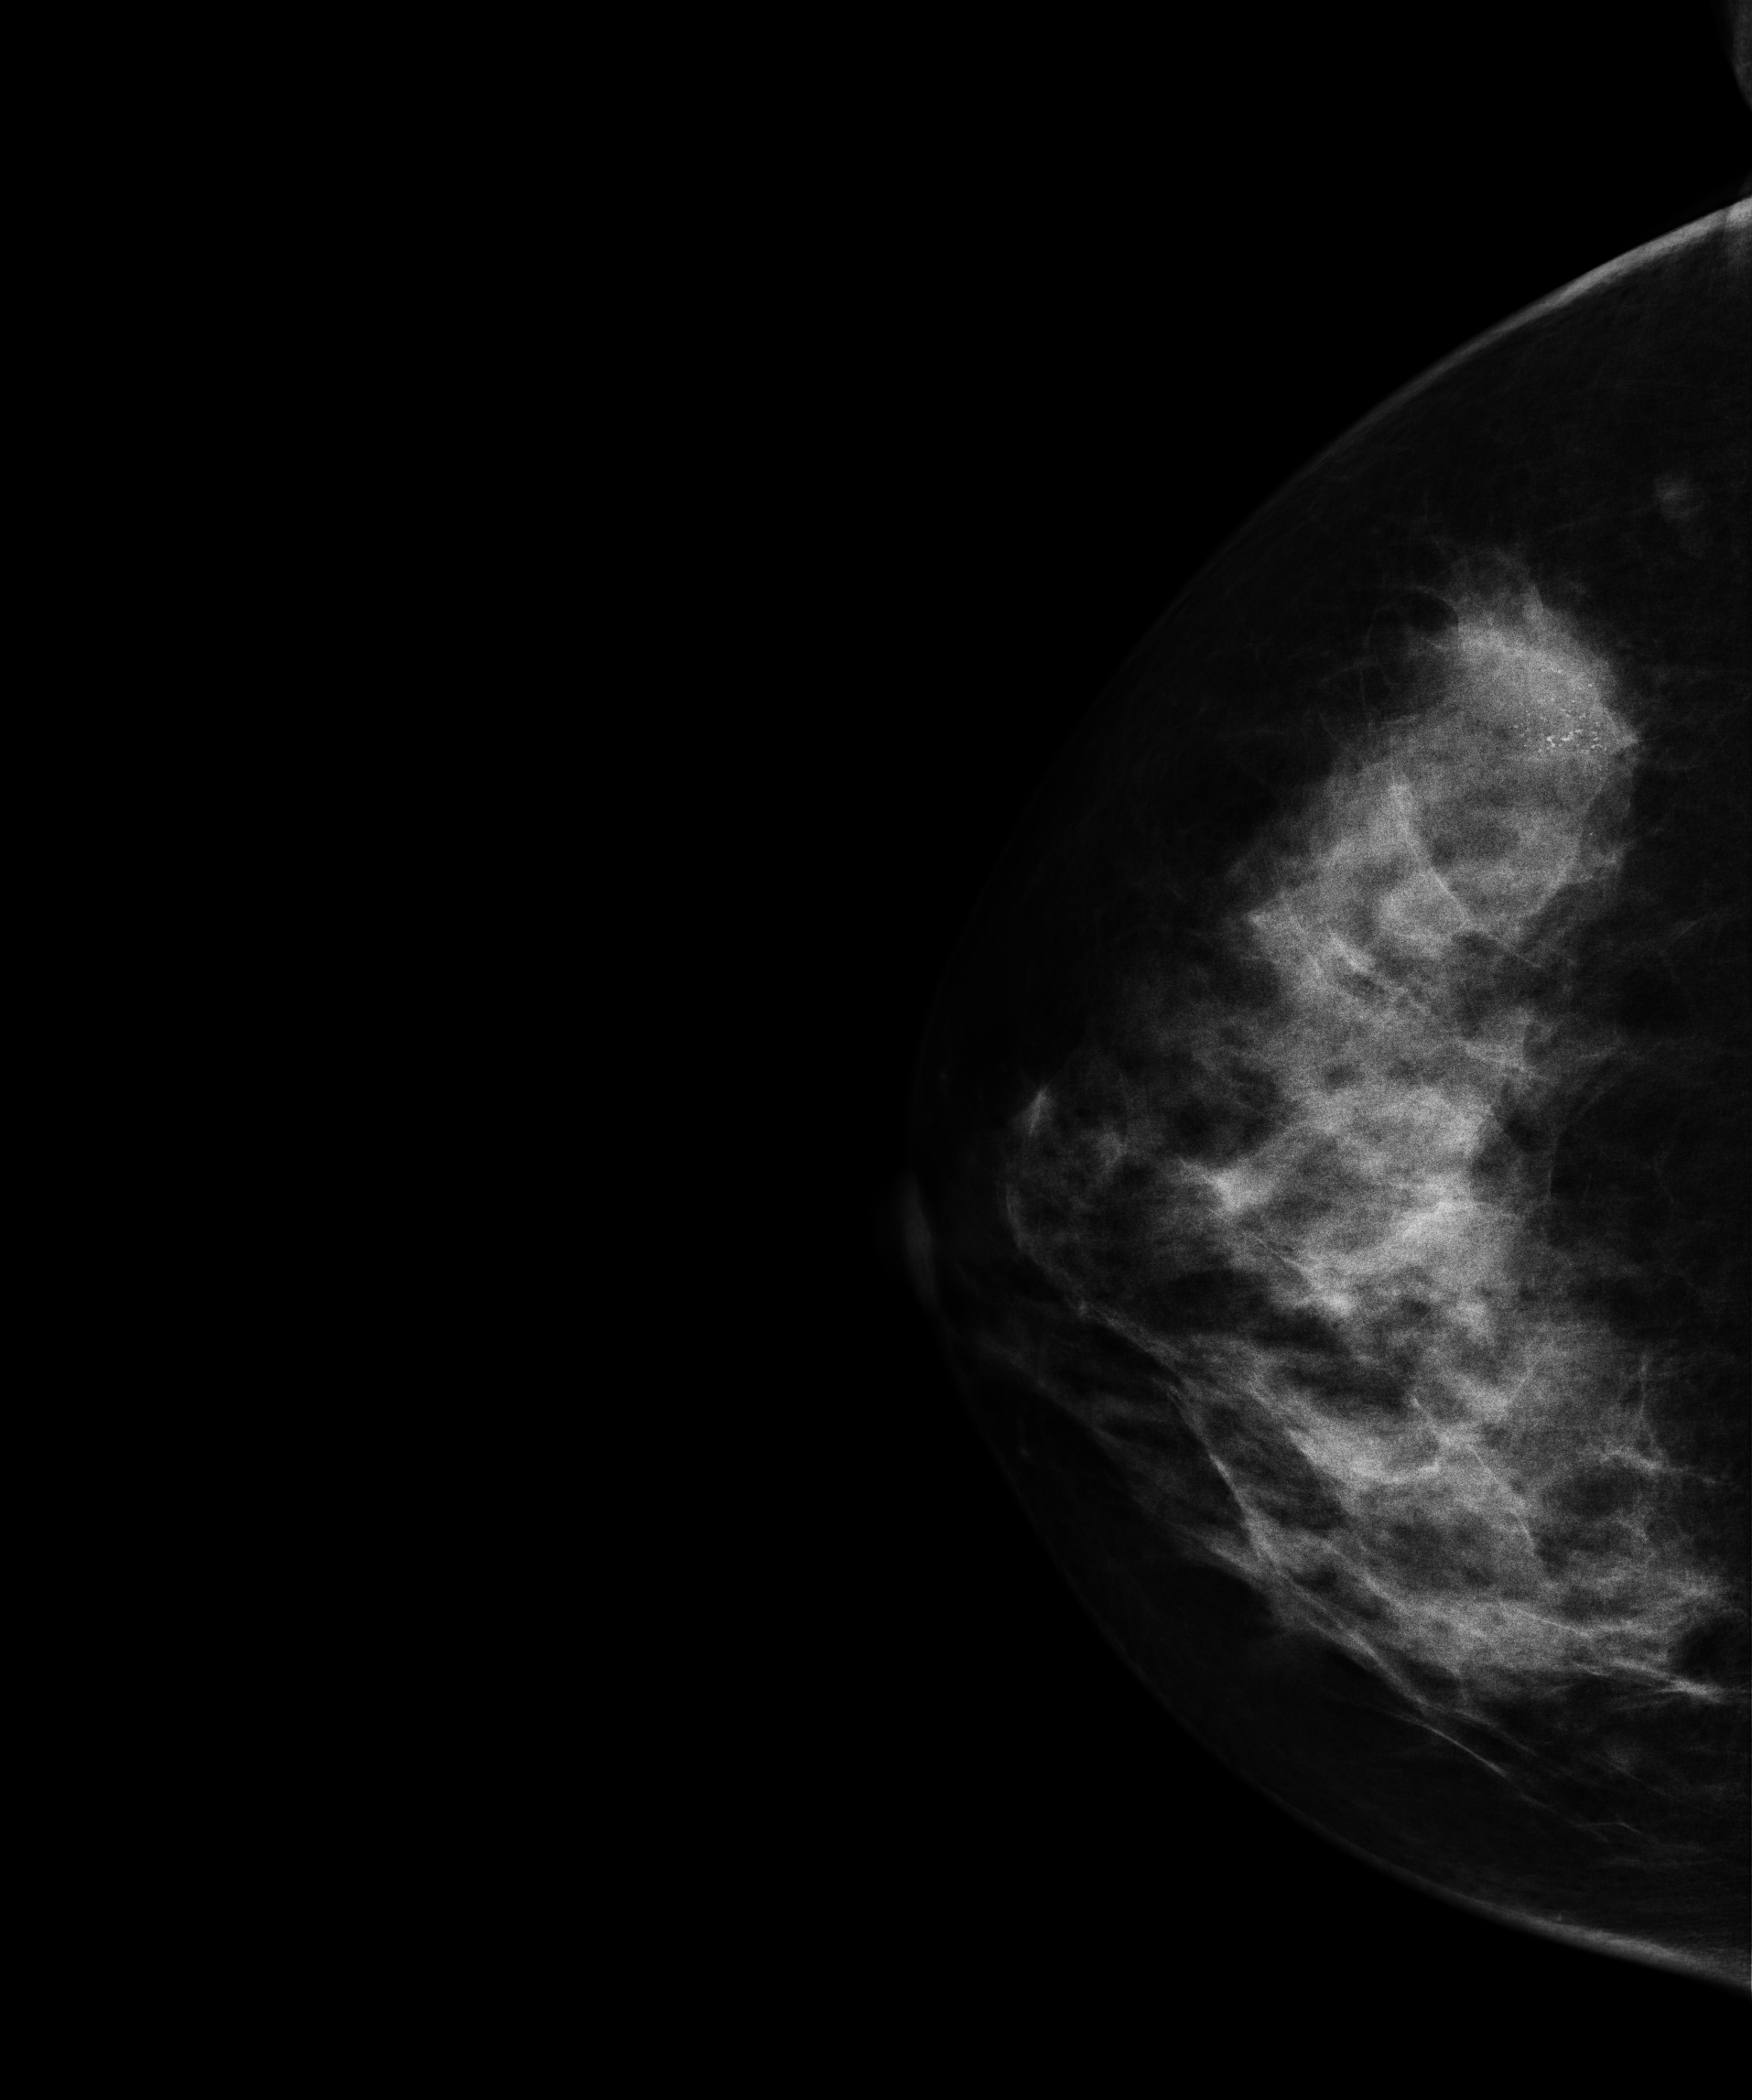
CC mammogram of the right breast. Patient age 51.
This breast has calcifications, biopsy-confirmed malignant. Molecular subtype: luminal B.